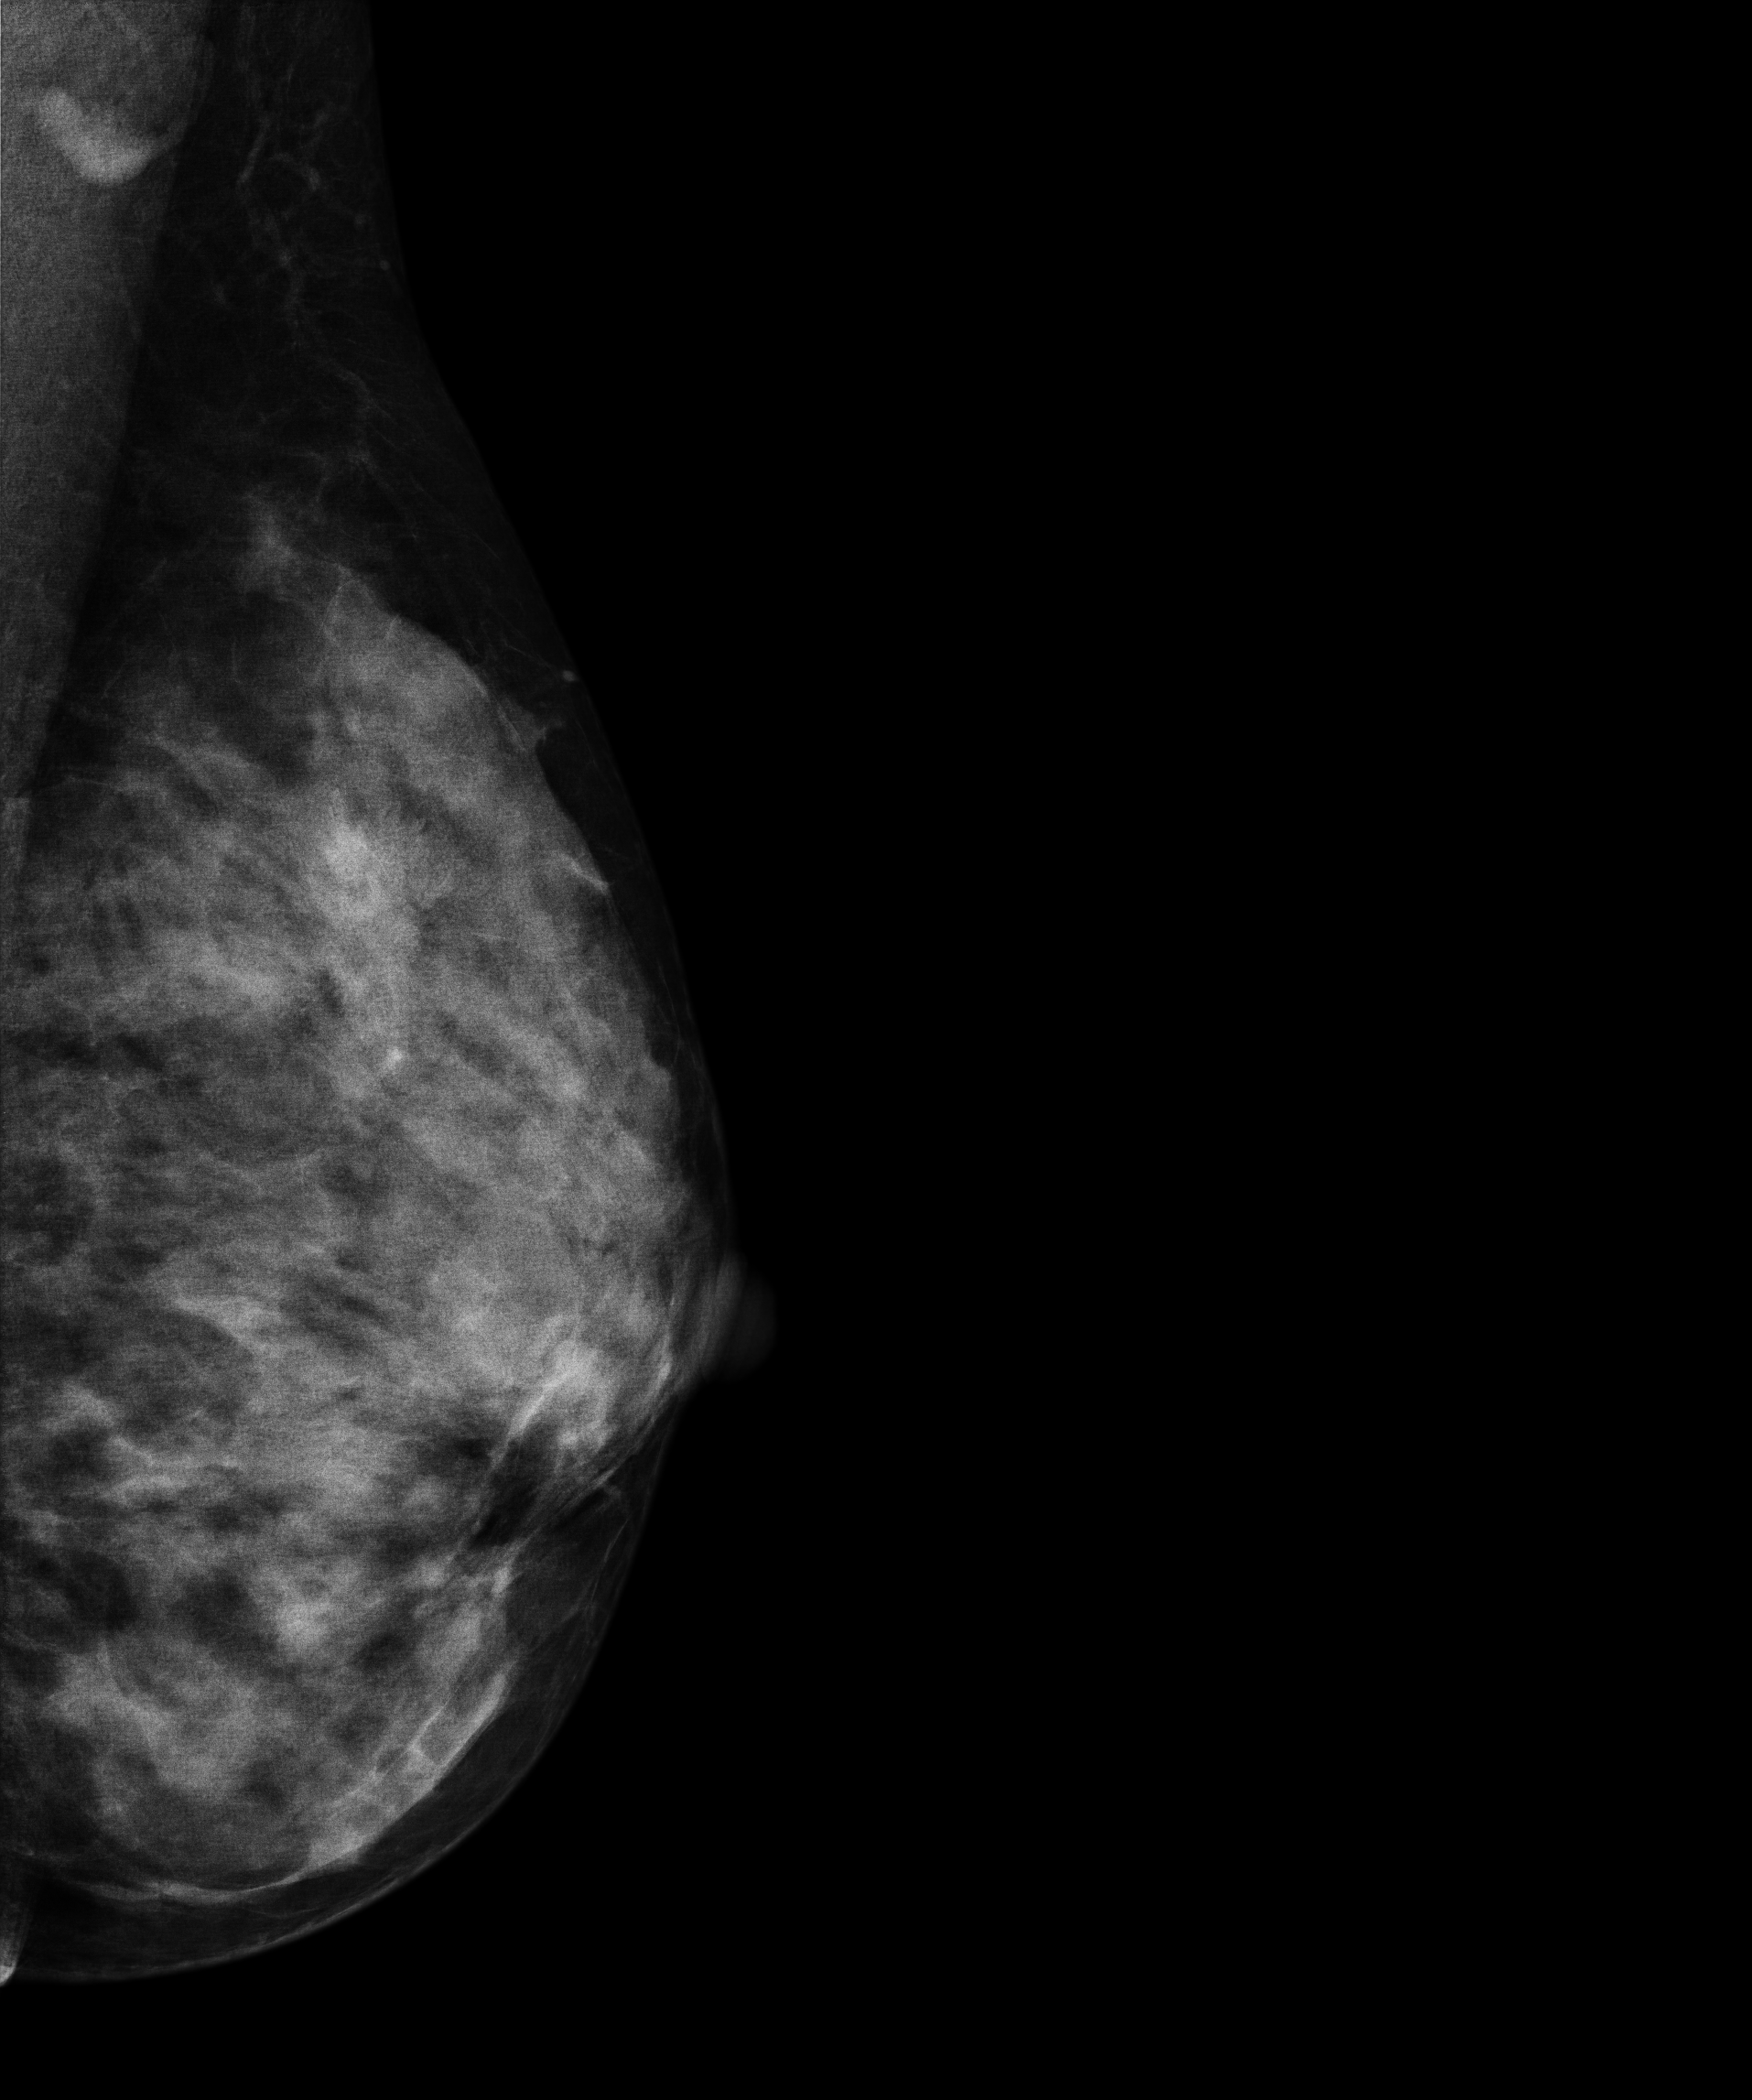
Left-breast mammogram, MLO. 32 y/o patient.
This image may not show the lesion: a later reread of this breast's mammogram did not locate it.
This breast has a mass, pathology-confirmed benign.